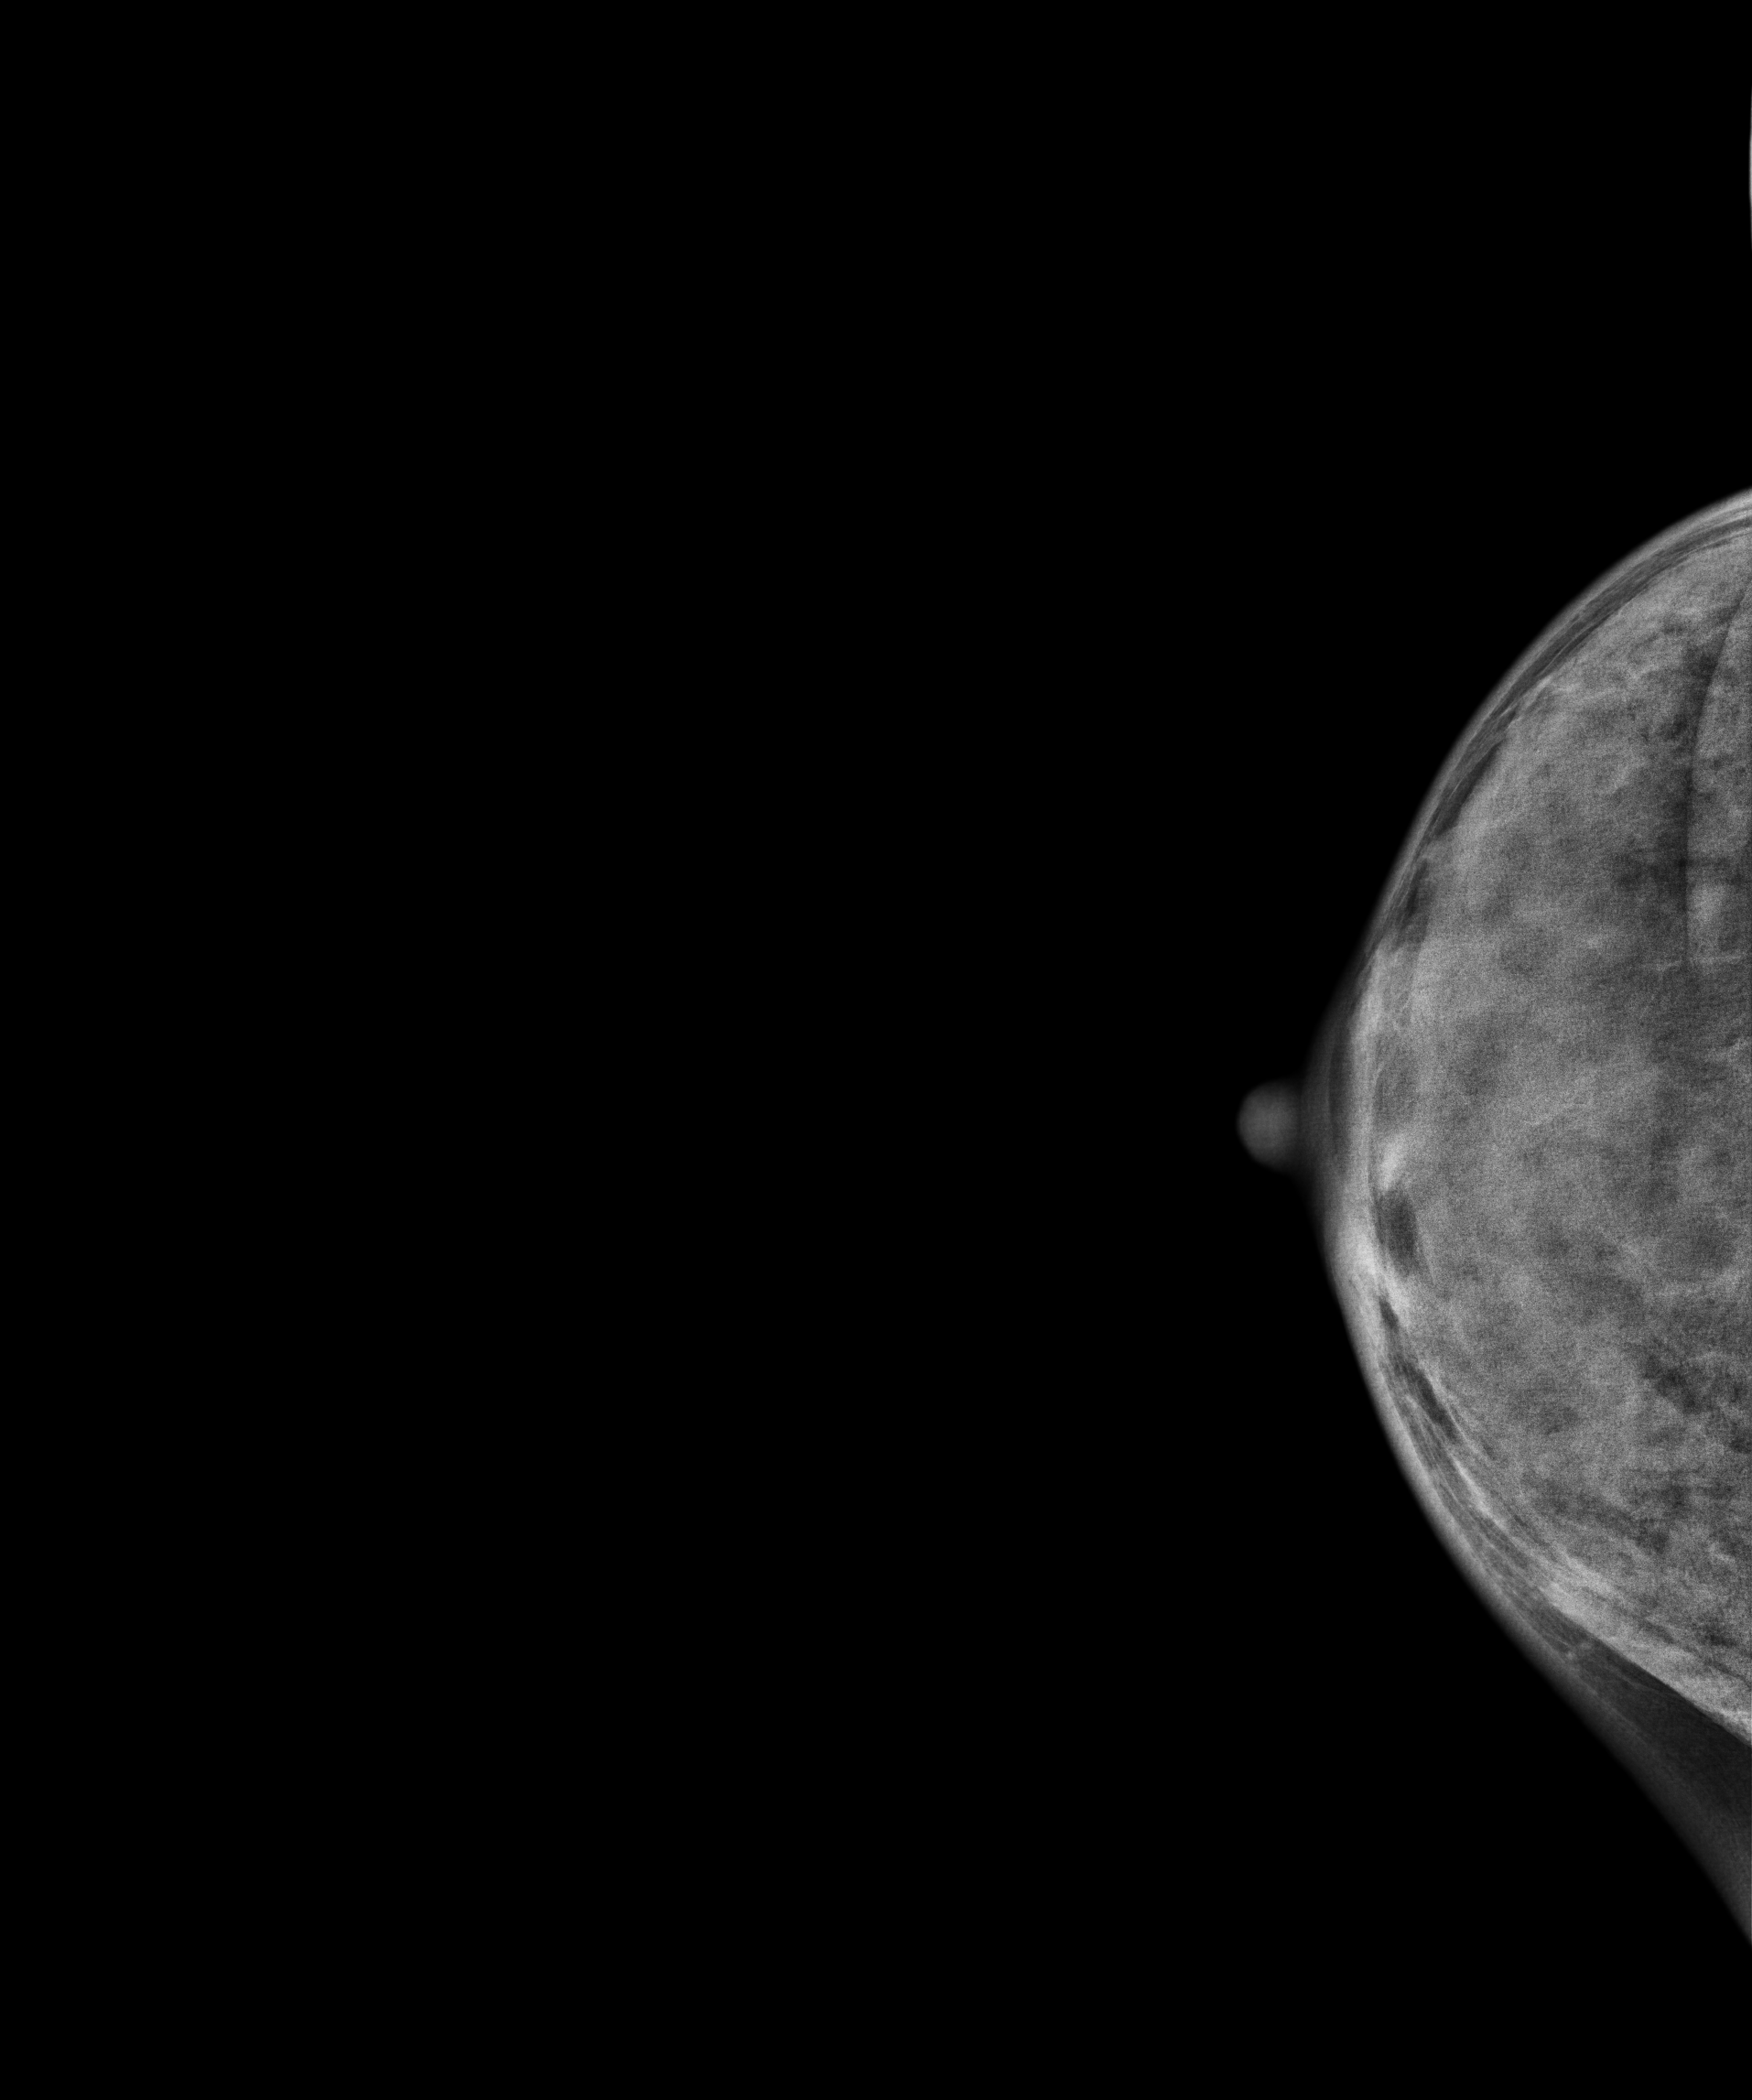
Cranio-caudal mammogram of the right breast. Patient age 34.
This breast has a mass, histologically confirmed malignant.